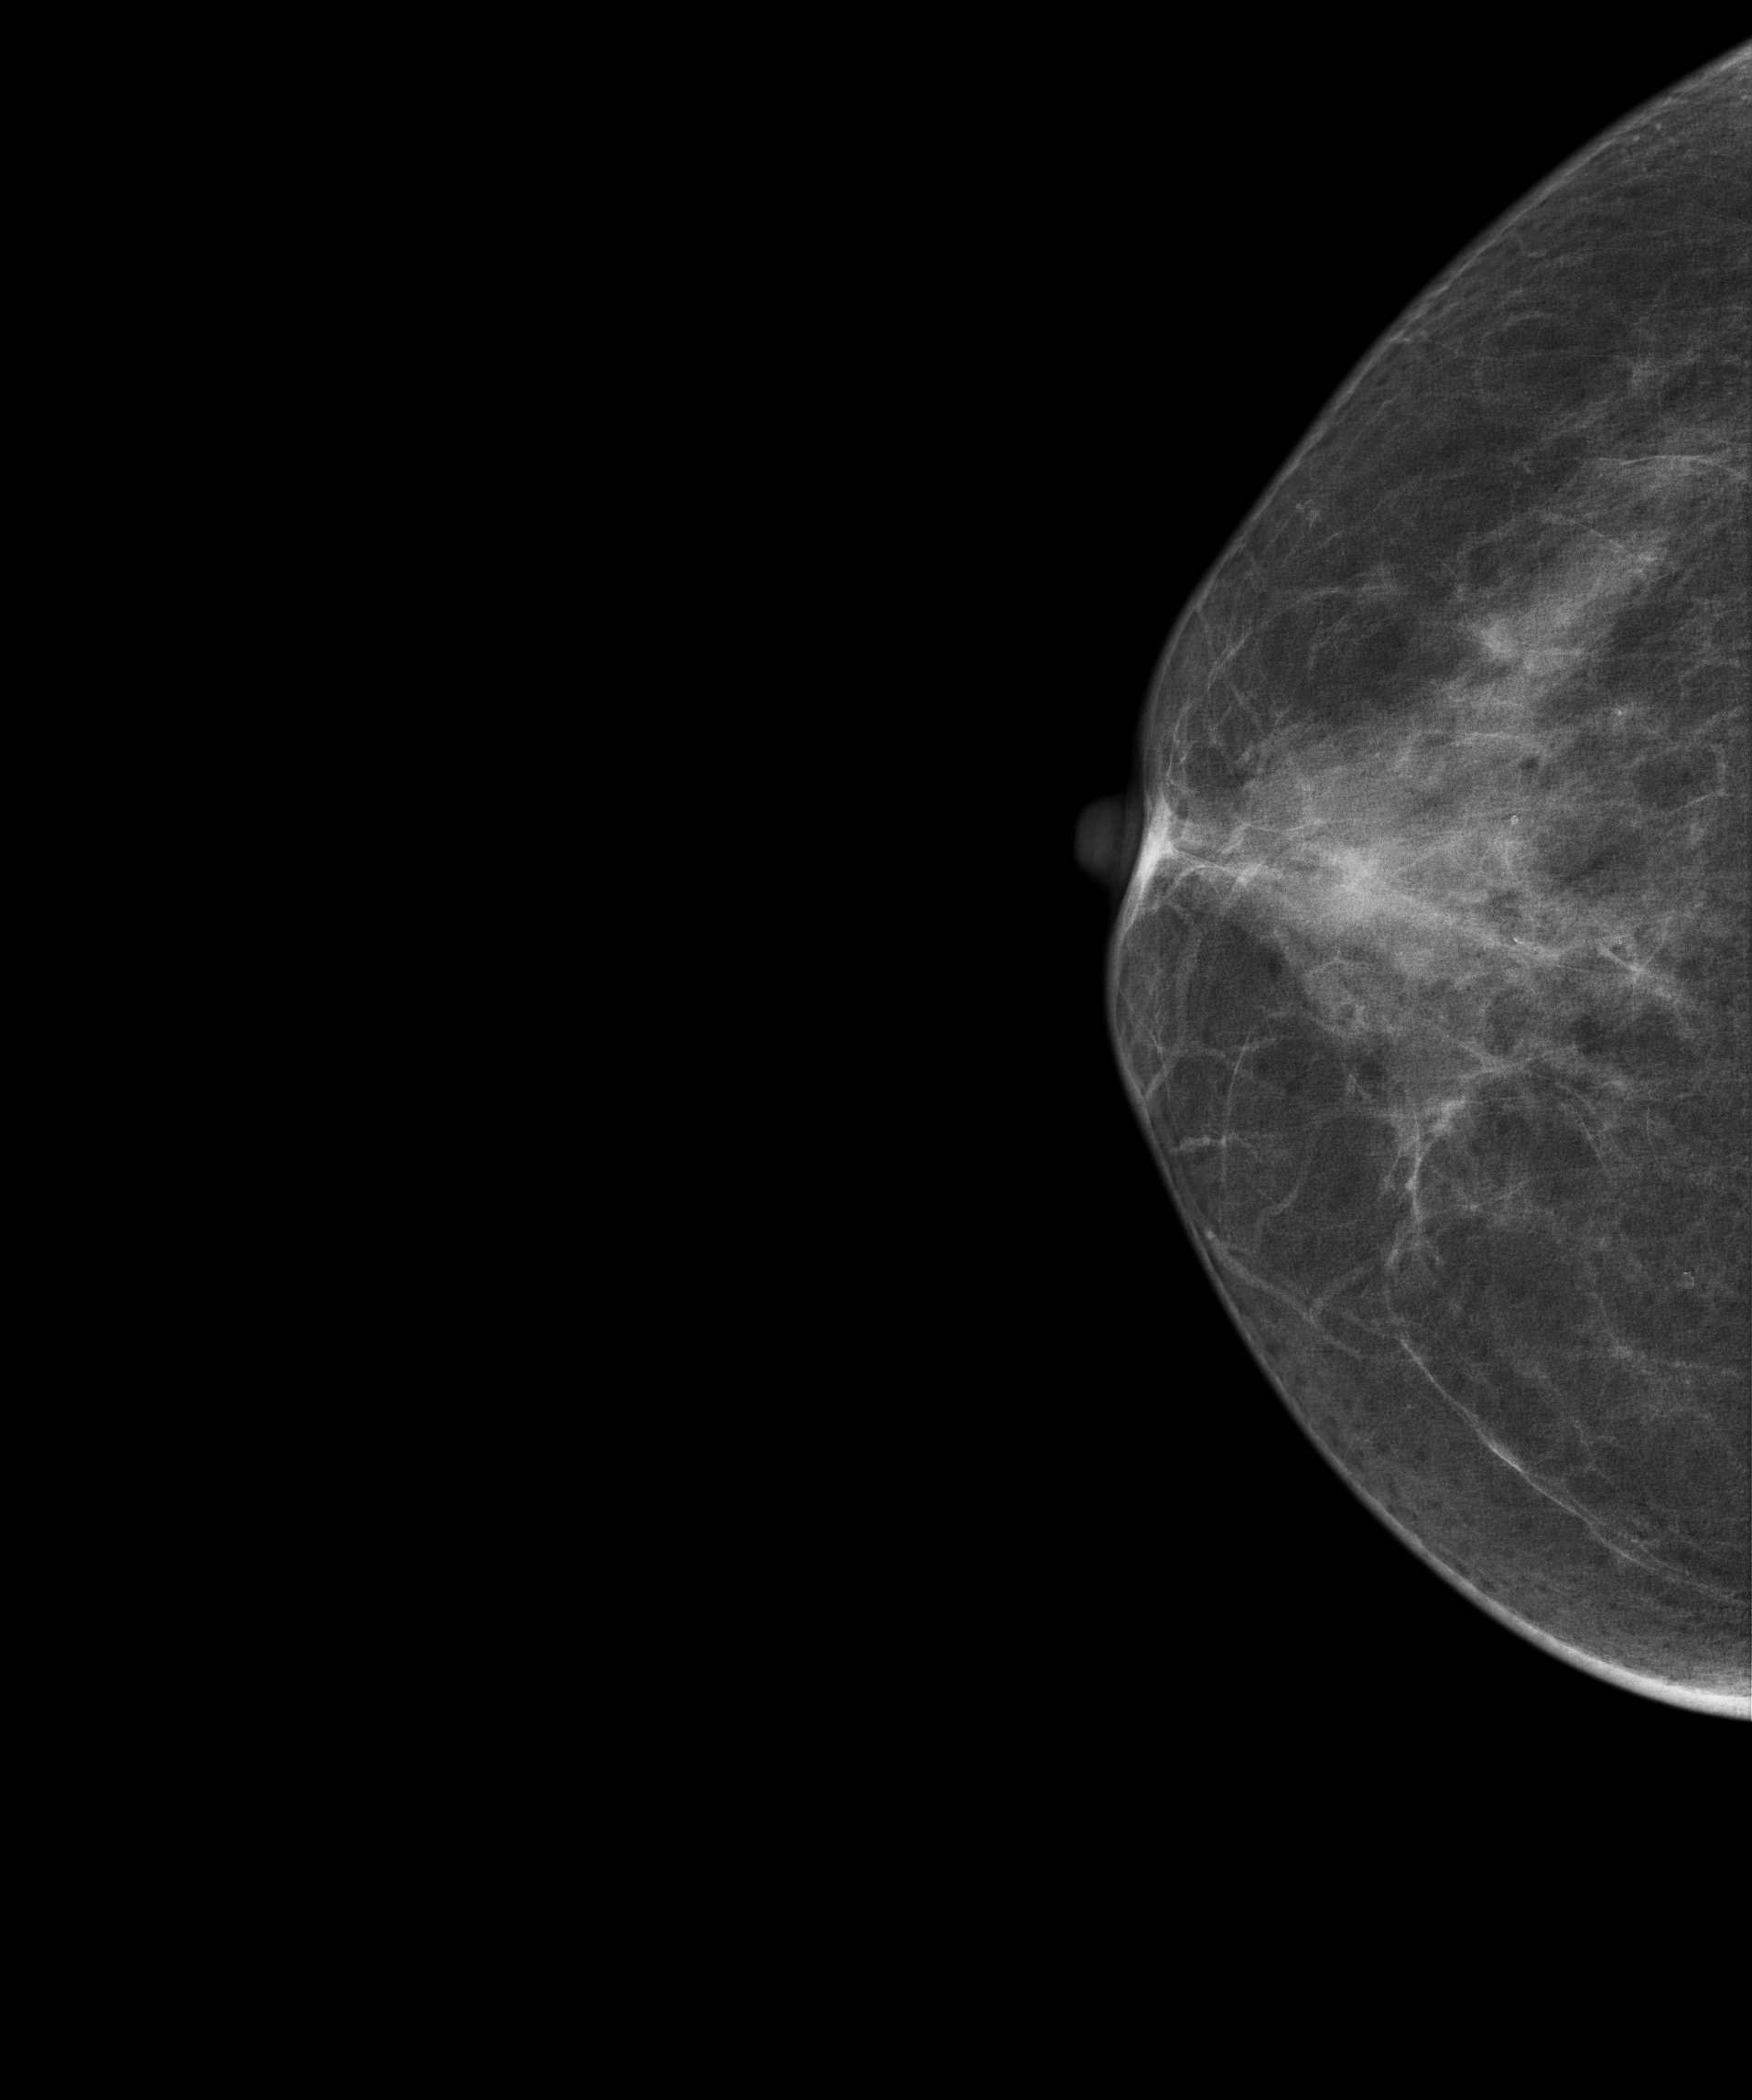
Mammogram, right breast, CC view. 64-year-old patient.
Contralateral breast — no documented abnormality on this side.